Mammogram, right breast, CC view. 52-year-old patient.
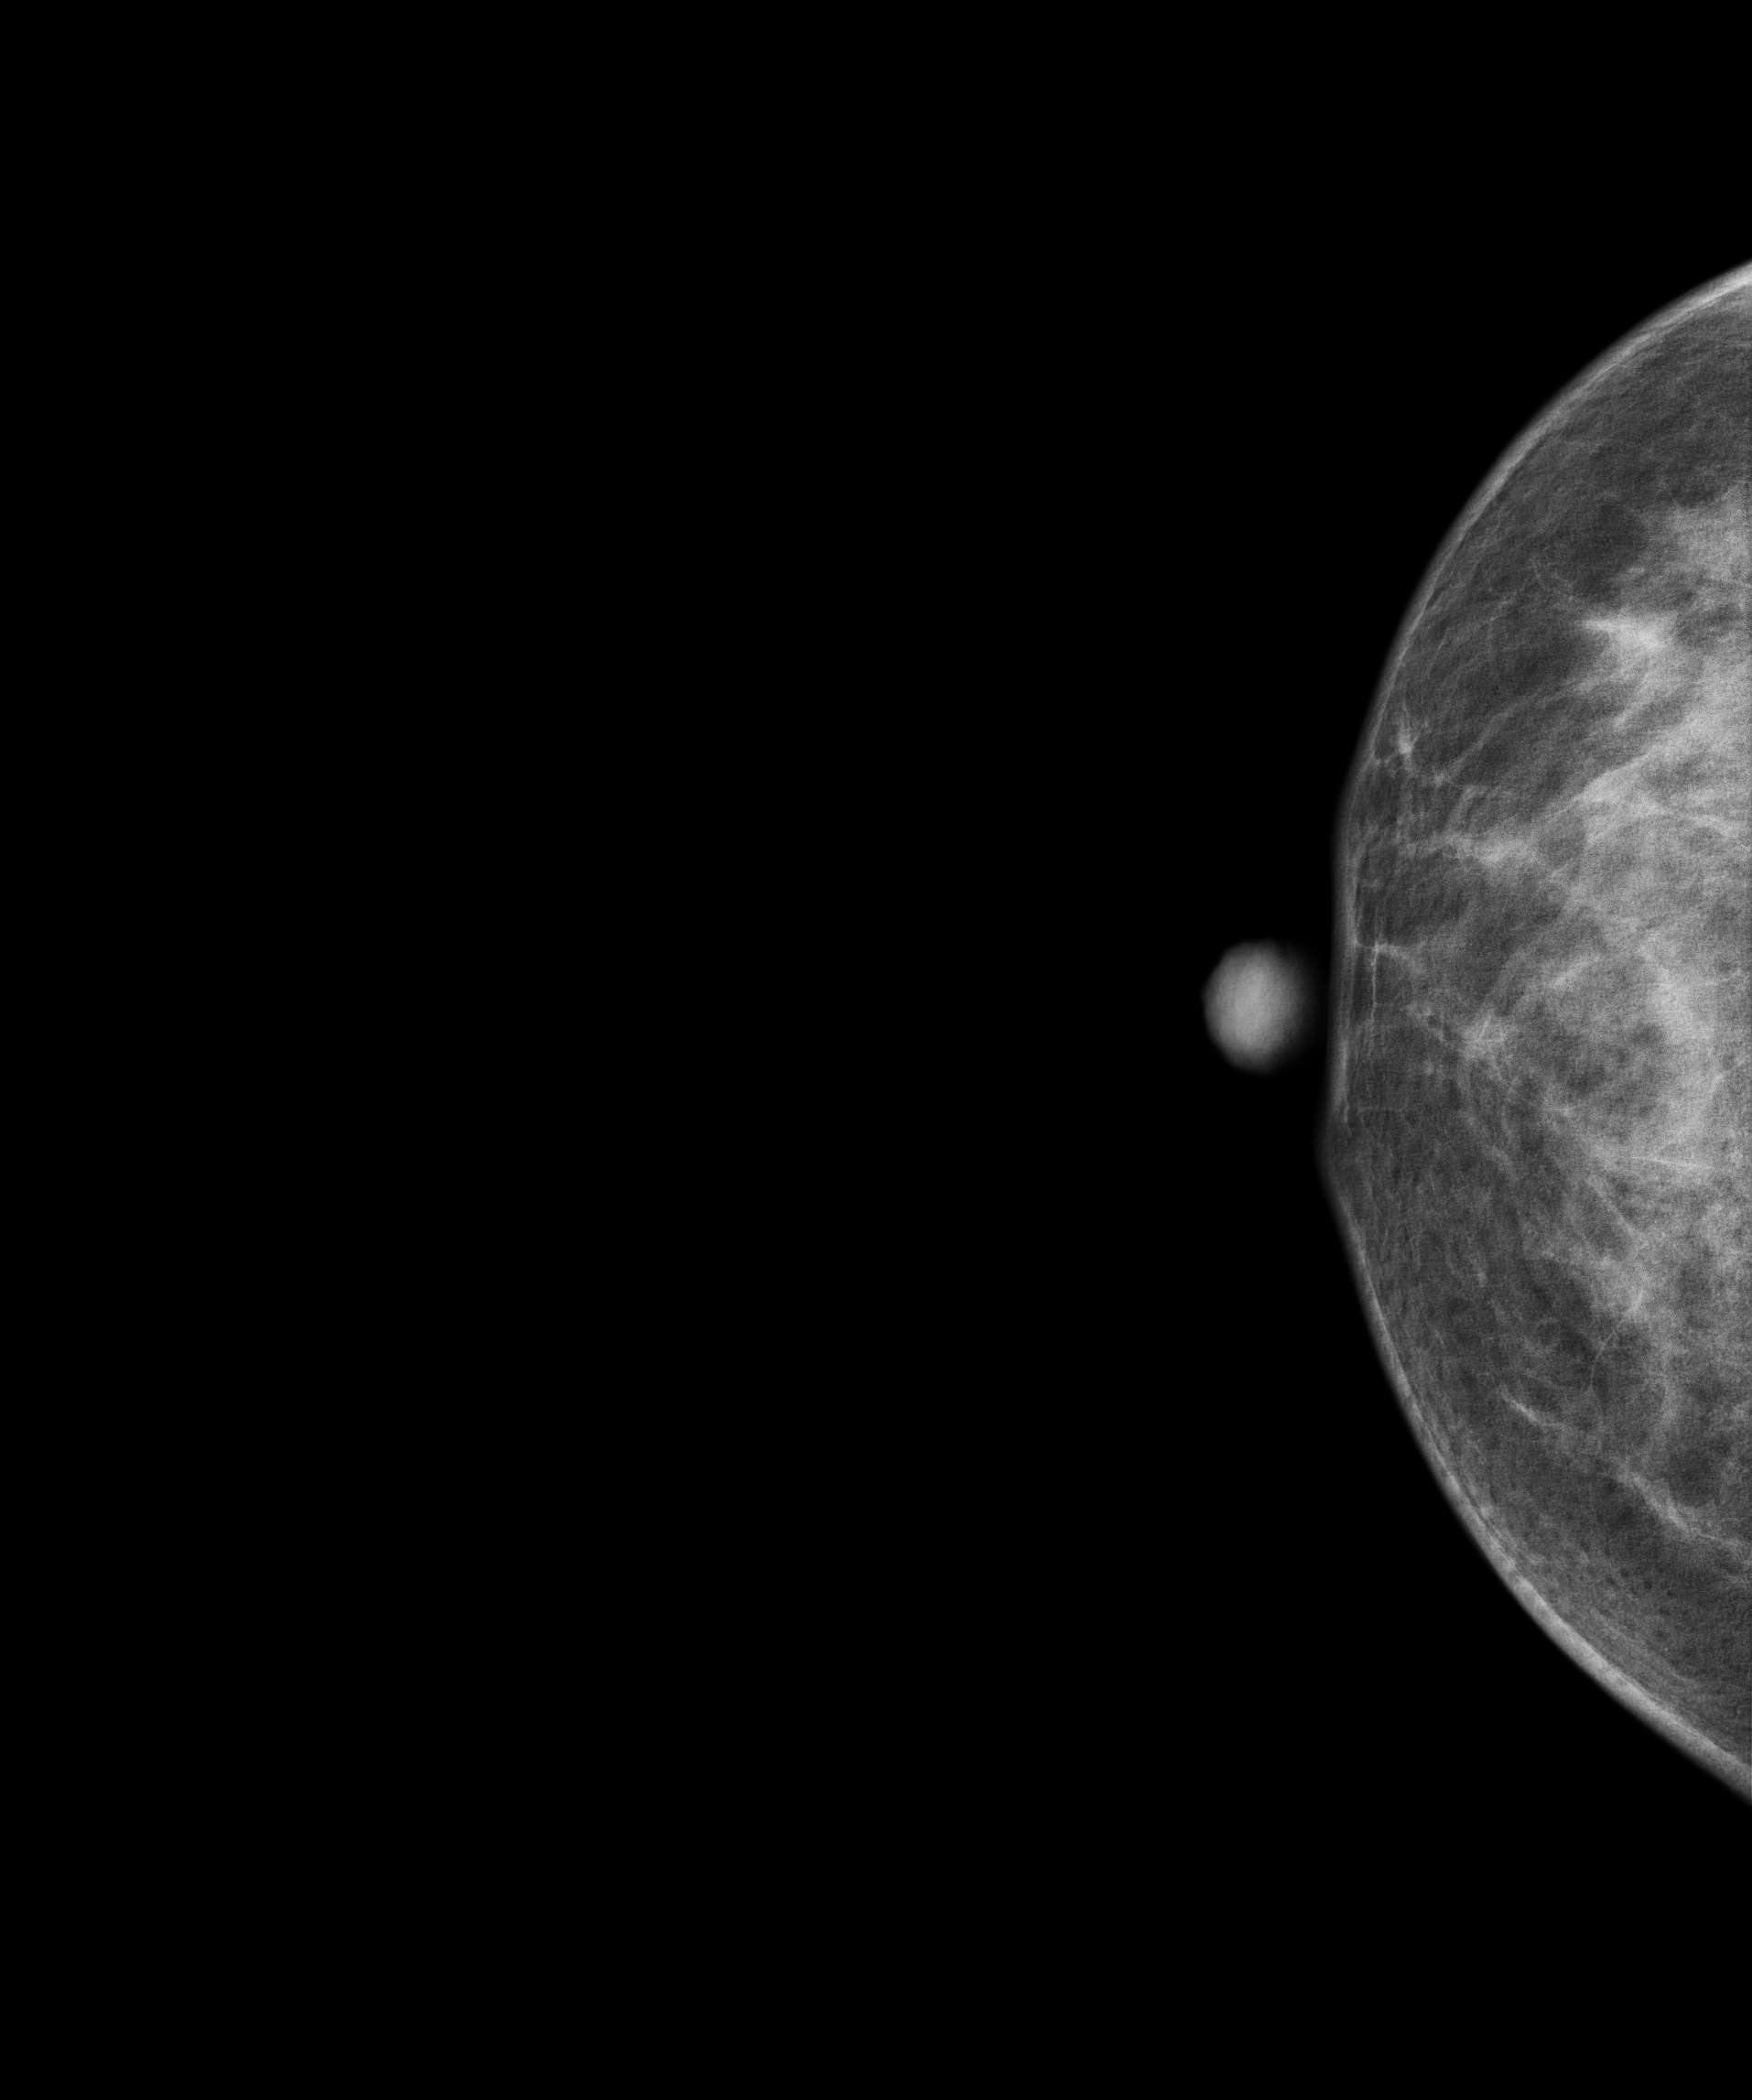
Contralateral breast — no documented abnormality on this side.